Mammogram, left breast, MLO view. 51-year-old patient.
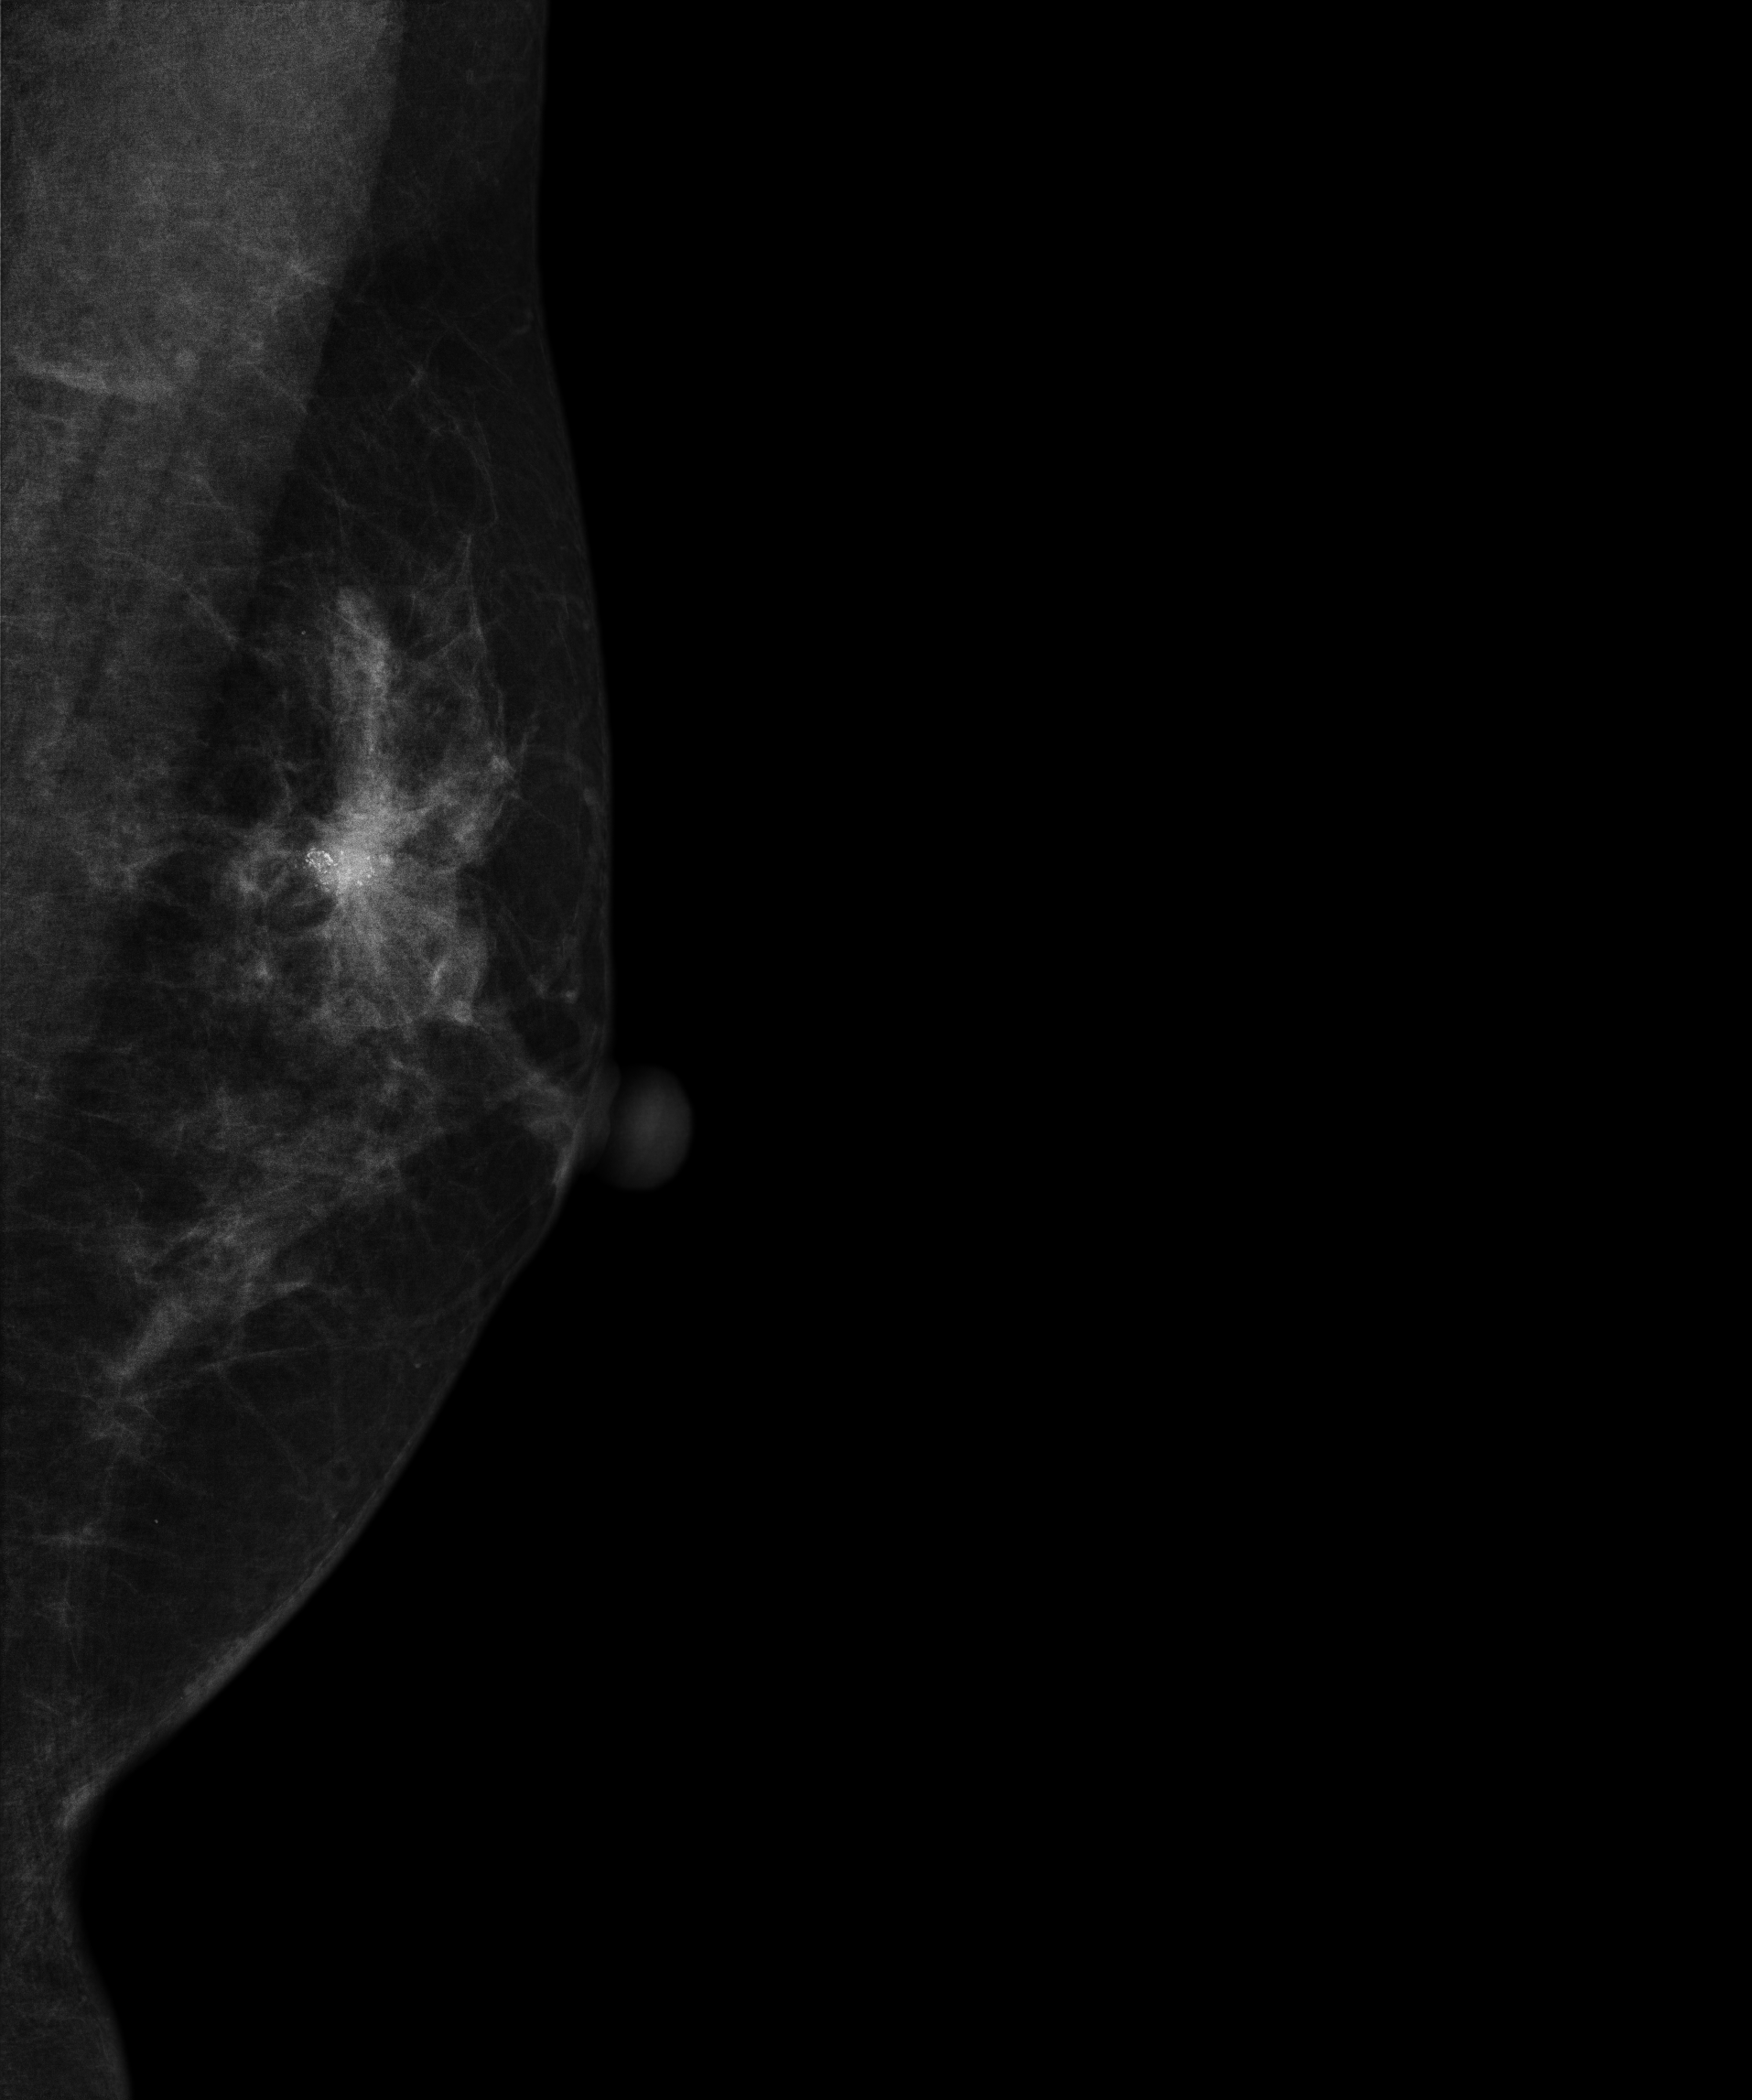
This breast has a mass and calcifications, pathology-confirmed malignant. Molecular subtype: luminal B.